Mammogram, right breast, cranio-caudal view. Patient age 32.
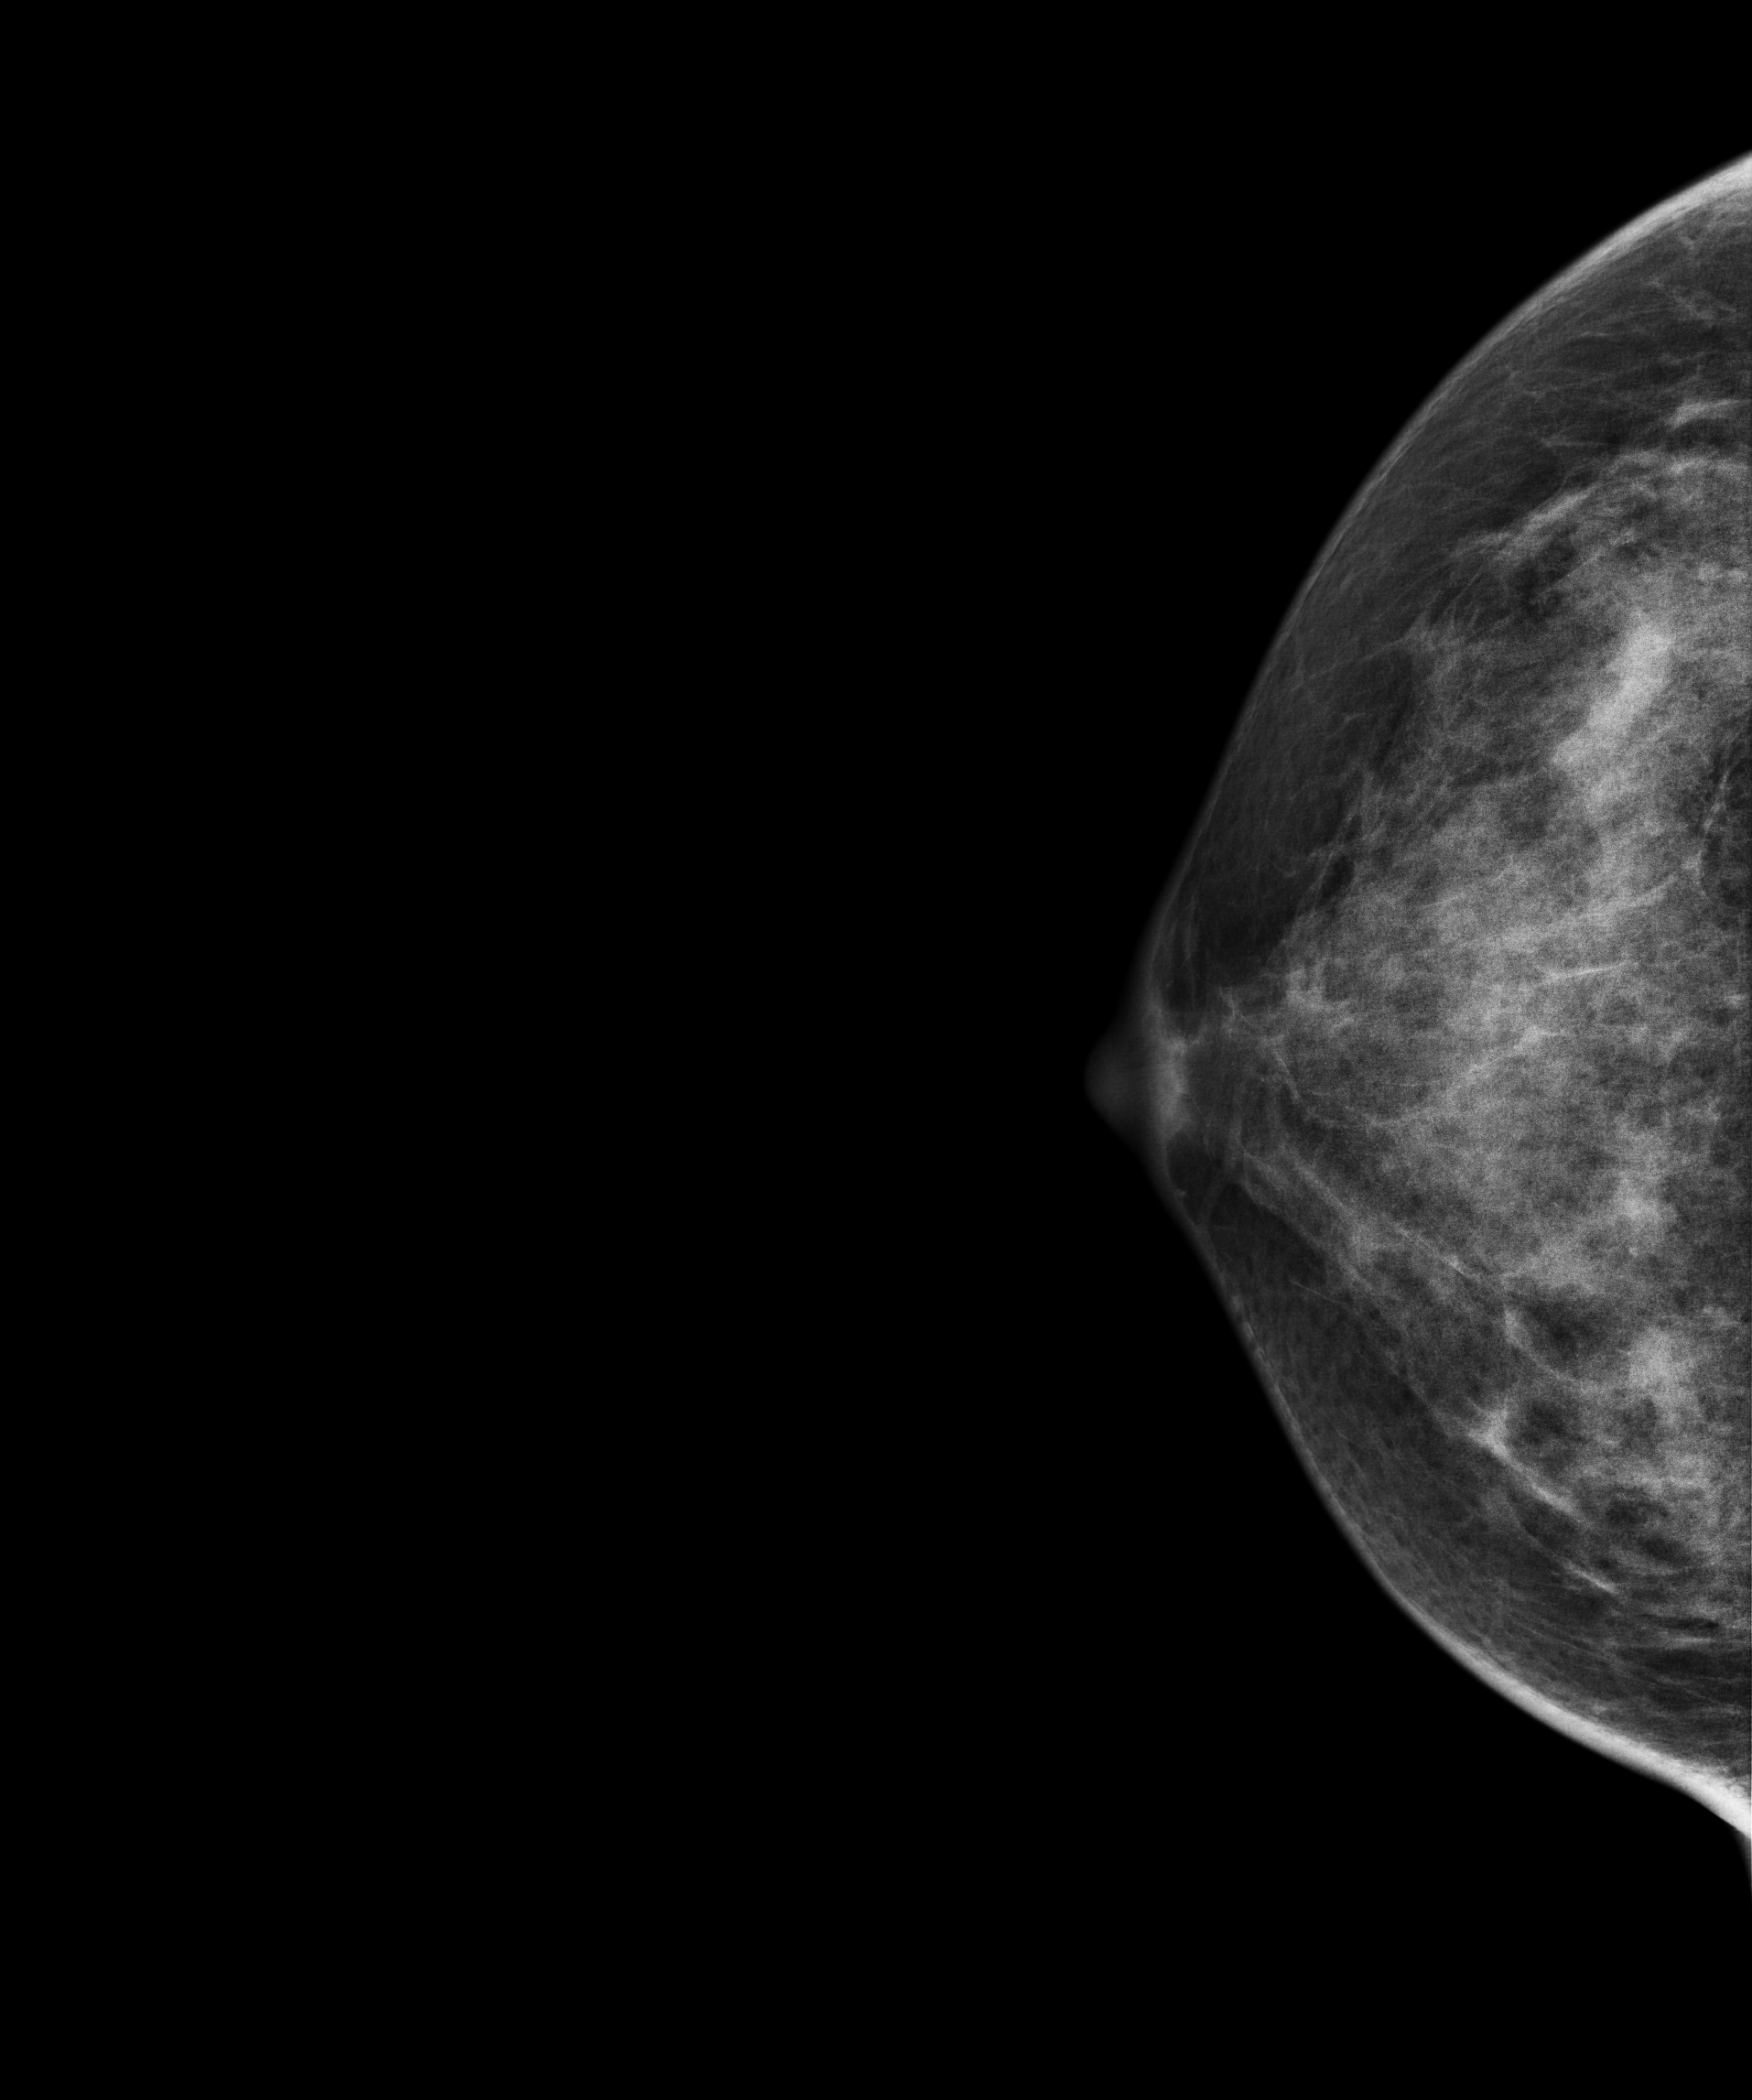
Contralateral breast — no documented abnormality on this side.